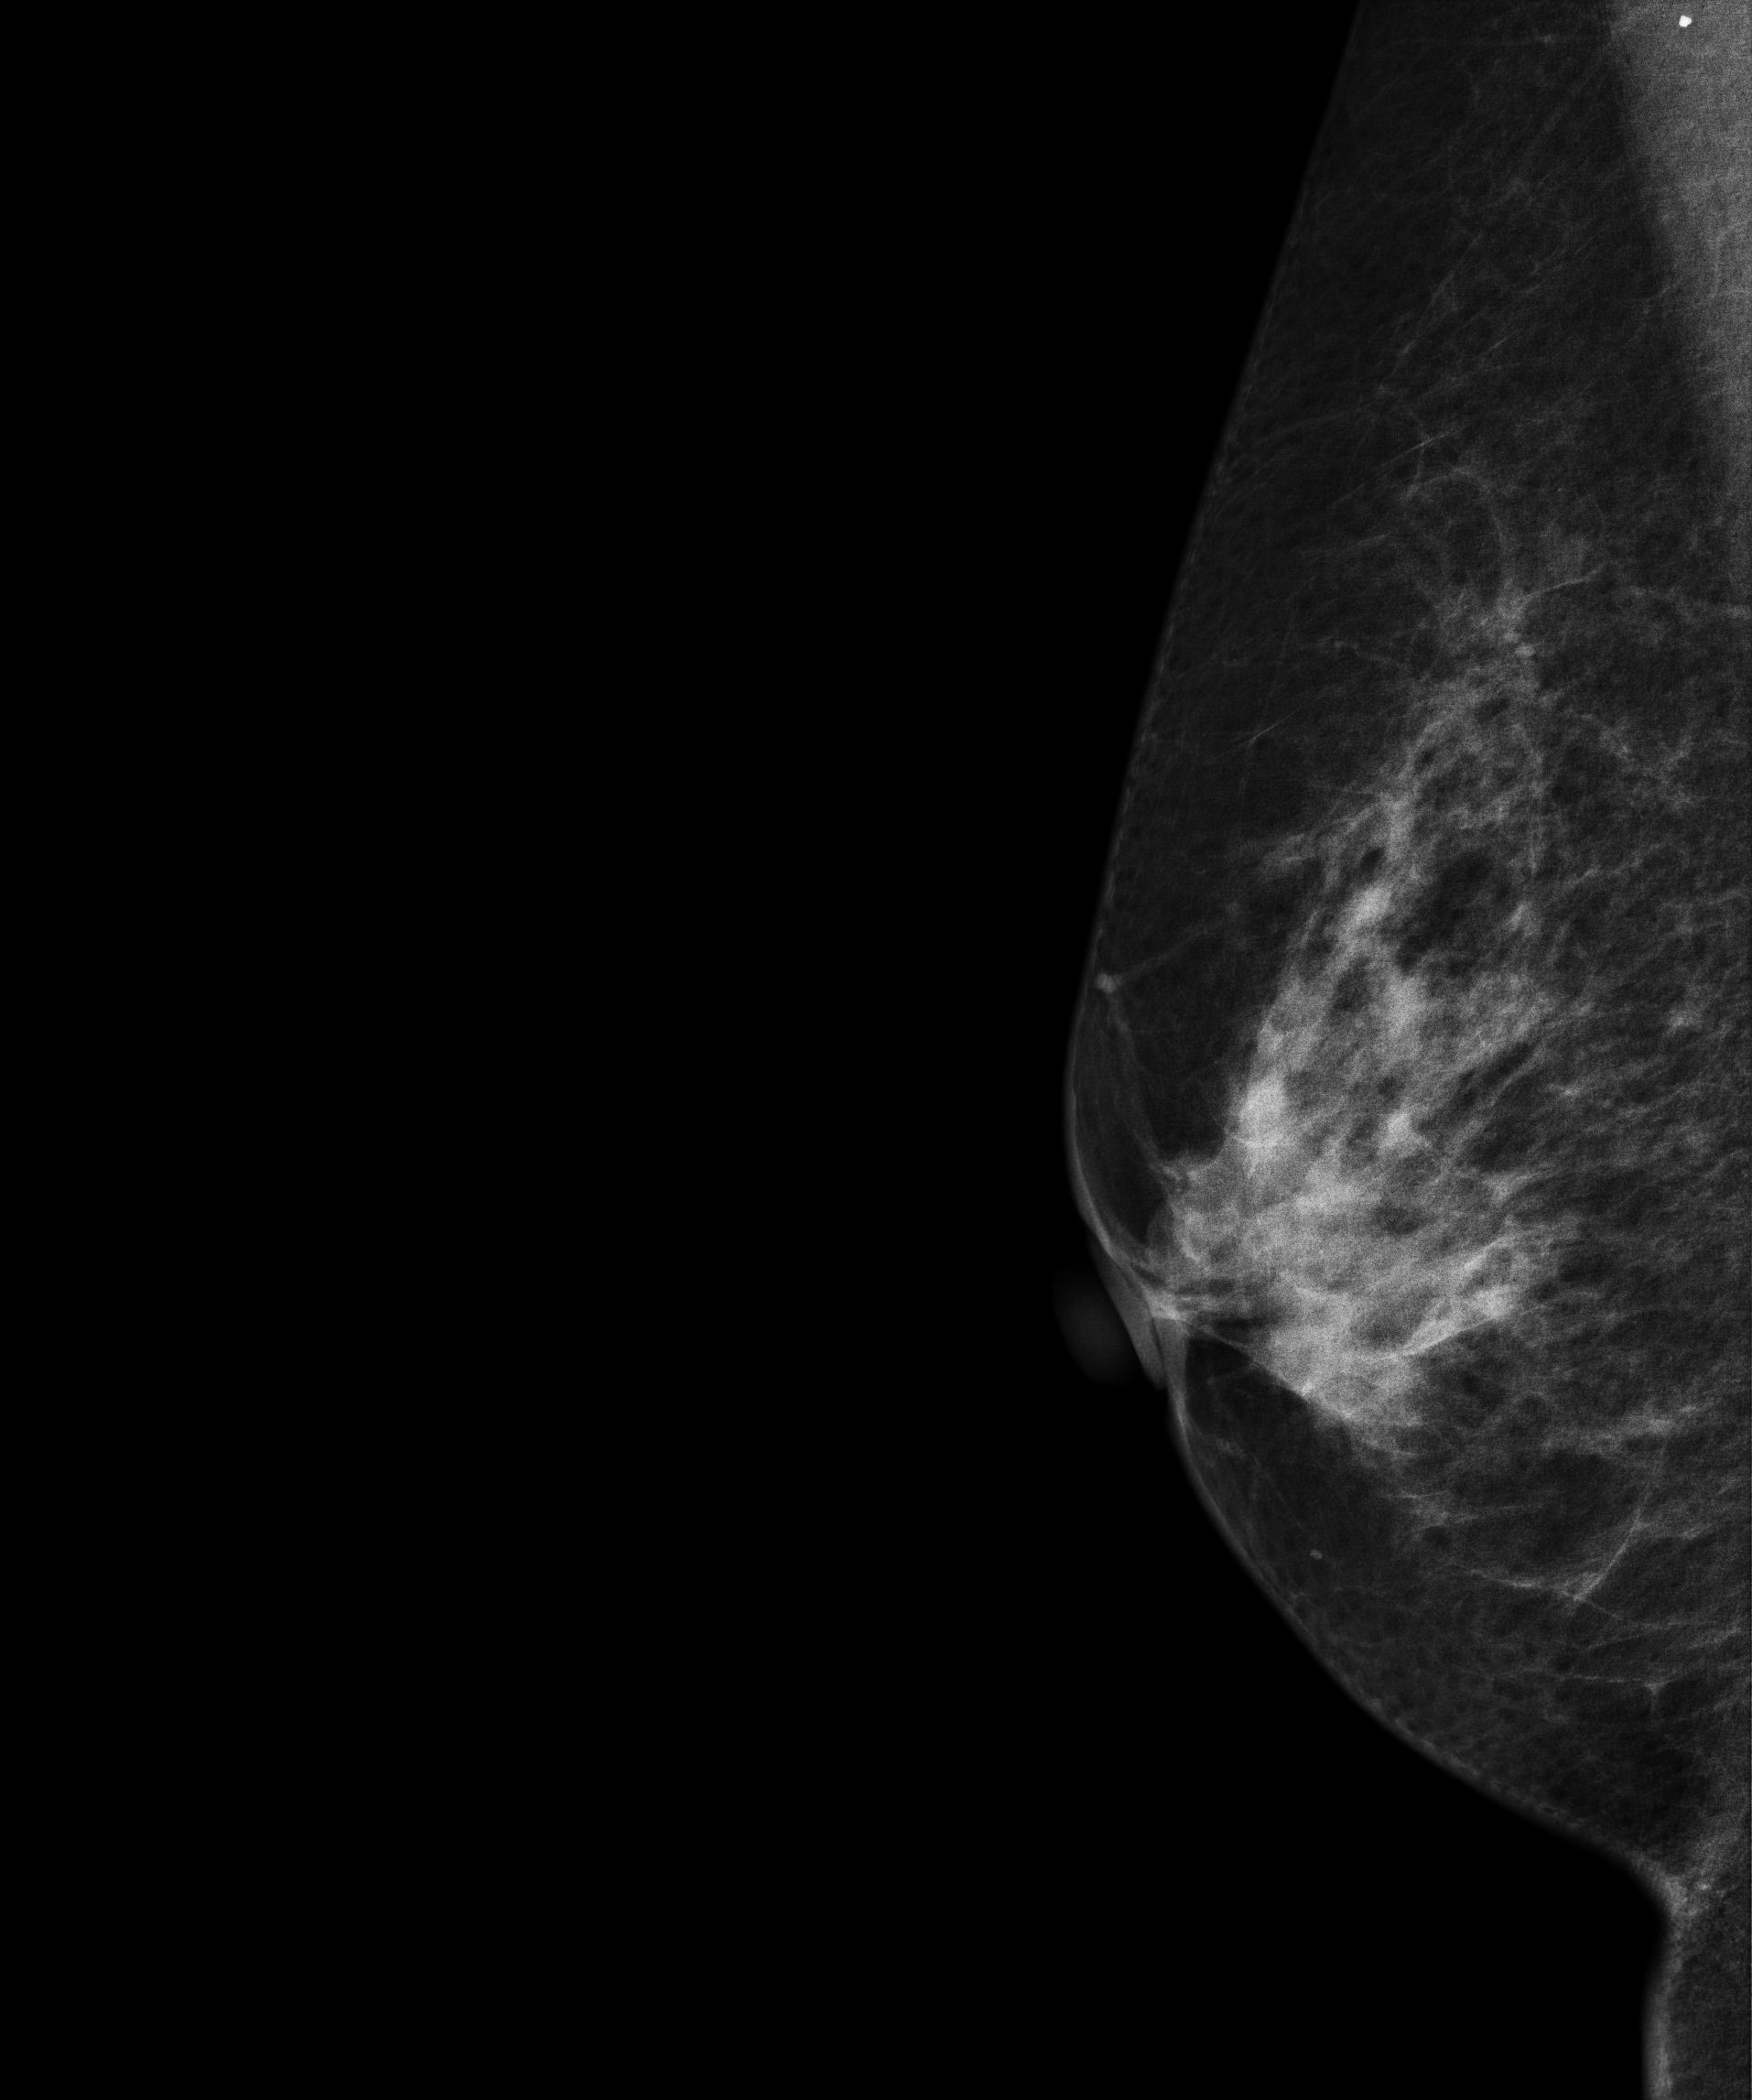
Mammogram, right breast, medio-lateral oblique view. 59-year-old patient.
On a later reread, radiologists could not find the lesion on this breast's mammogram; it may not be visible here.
This breast has a mass, biopsy-proven benign.